Medio-lateral oblique mammogram of the left breast. 55 y/o patient.
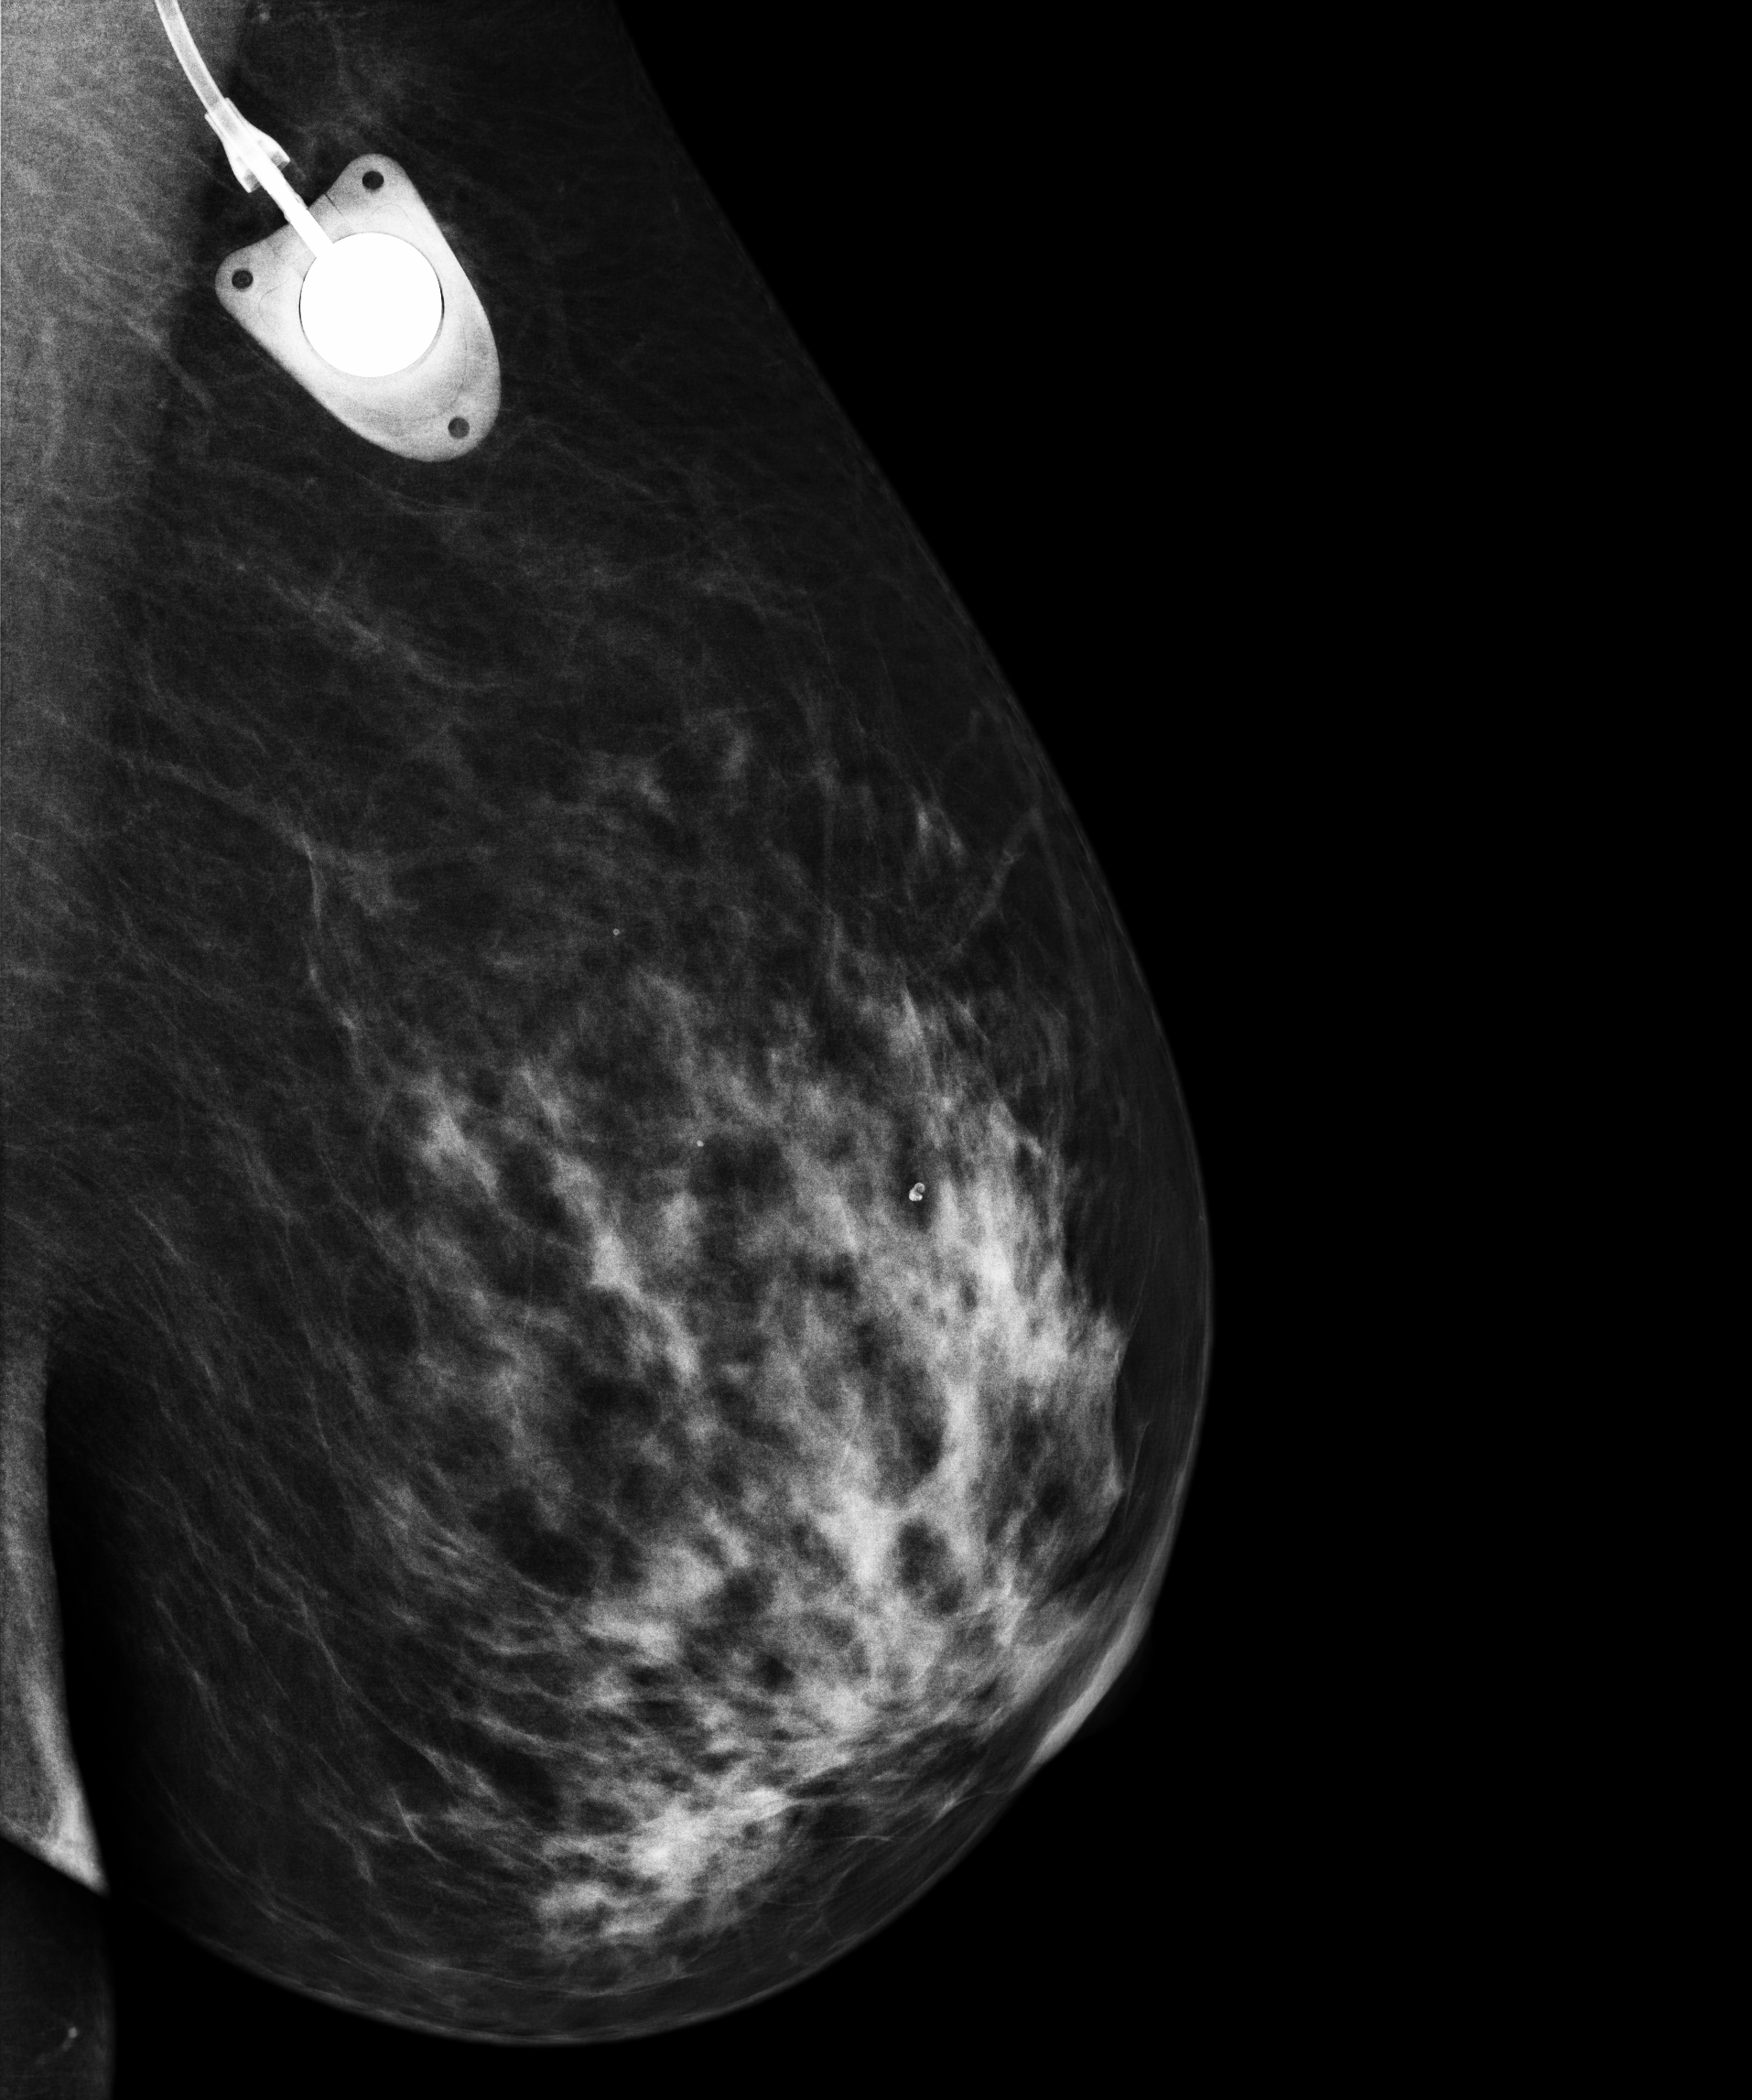
Contralateral breast — no documented abnormality on this side.